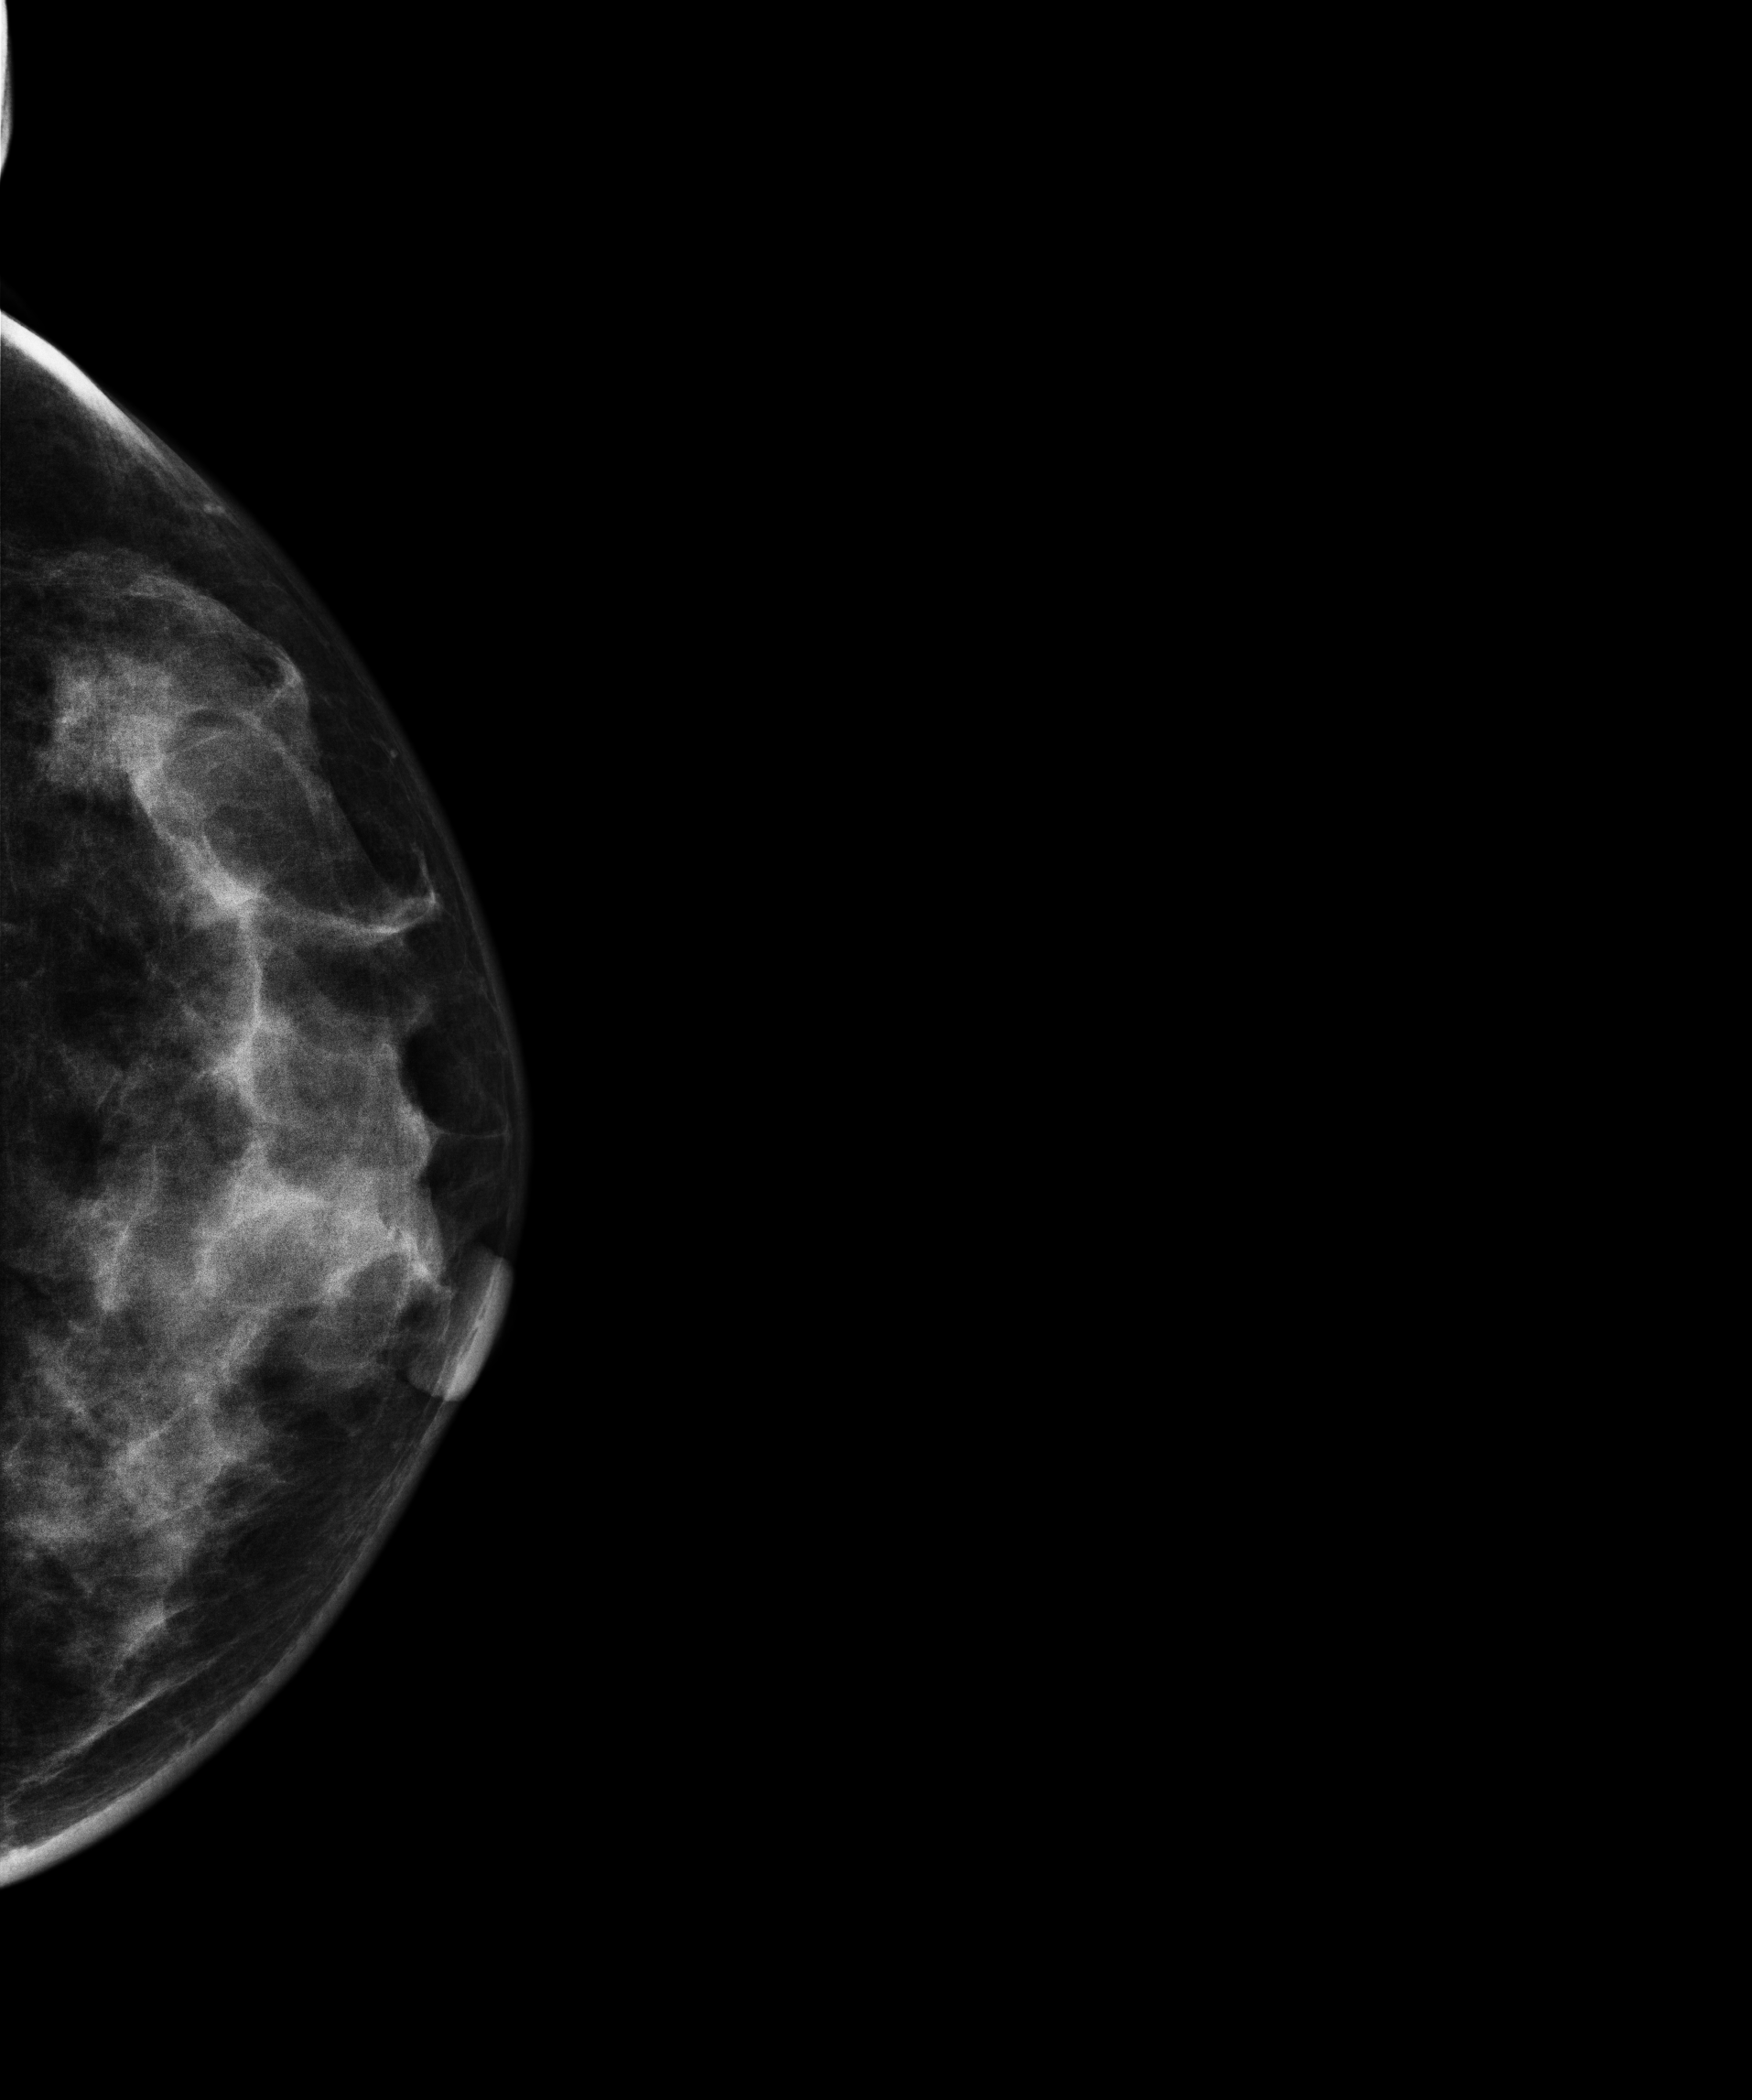
CC mammogram of the left breast. Patient age 42.
This breast has a mass, pathology-confirmed malignant. Molecular subtype: luminal B.